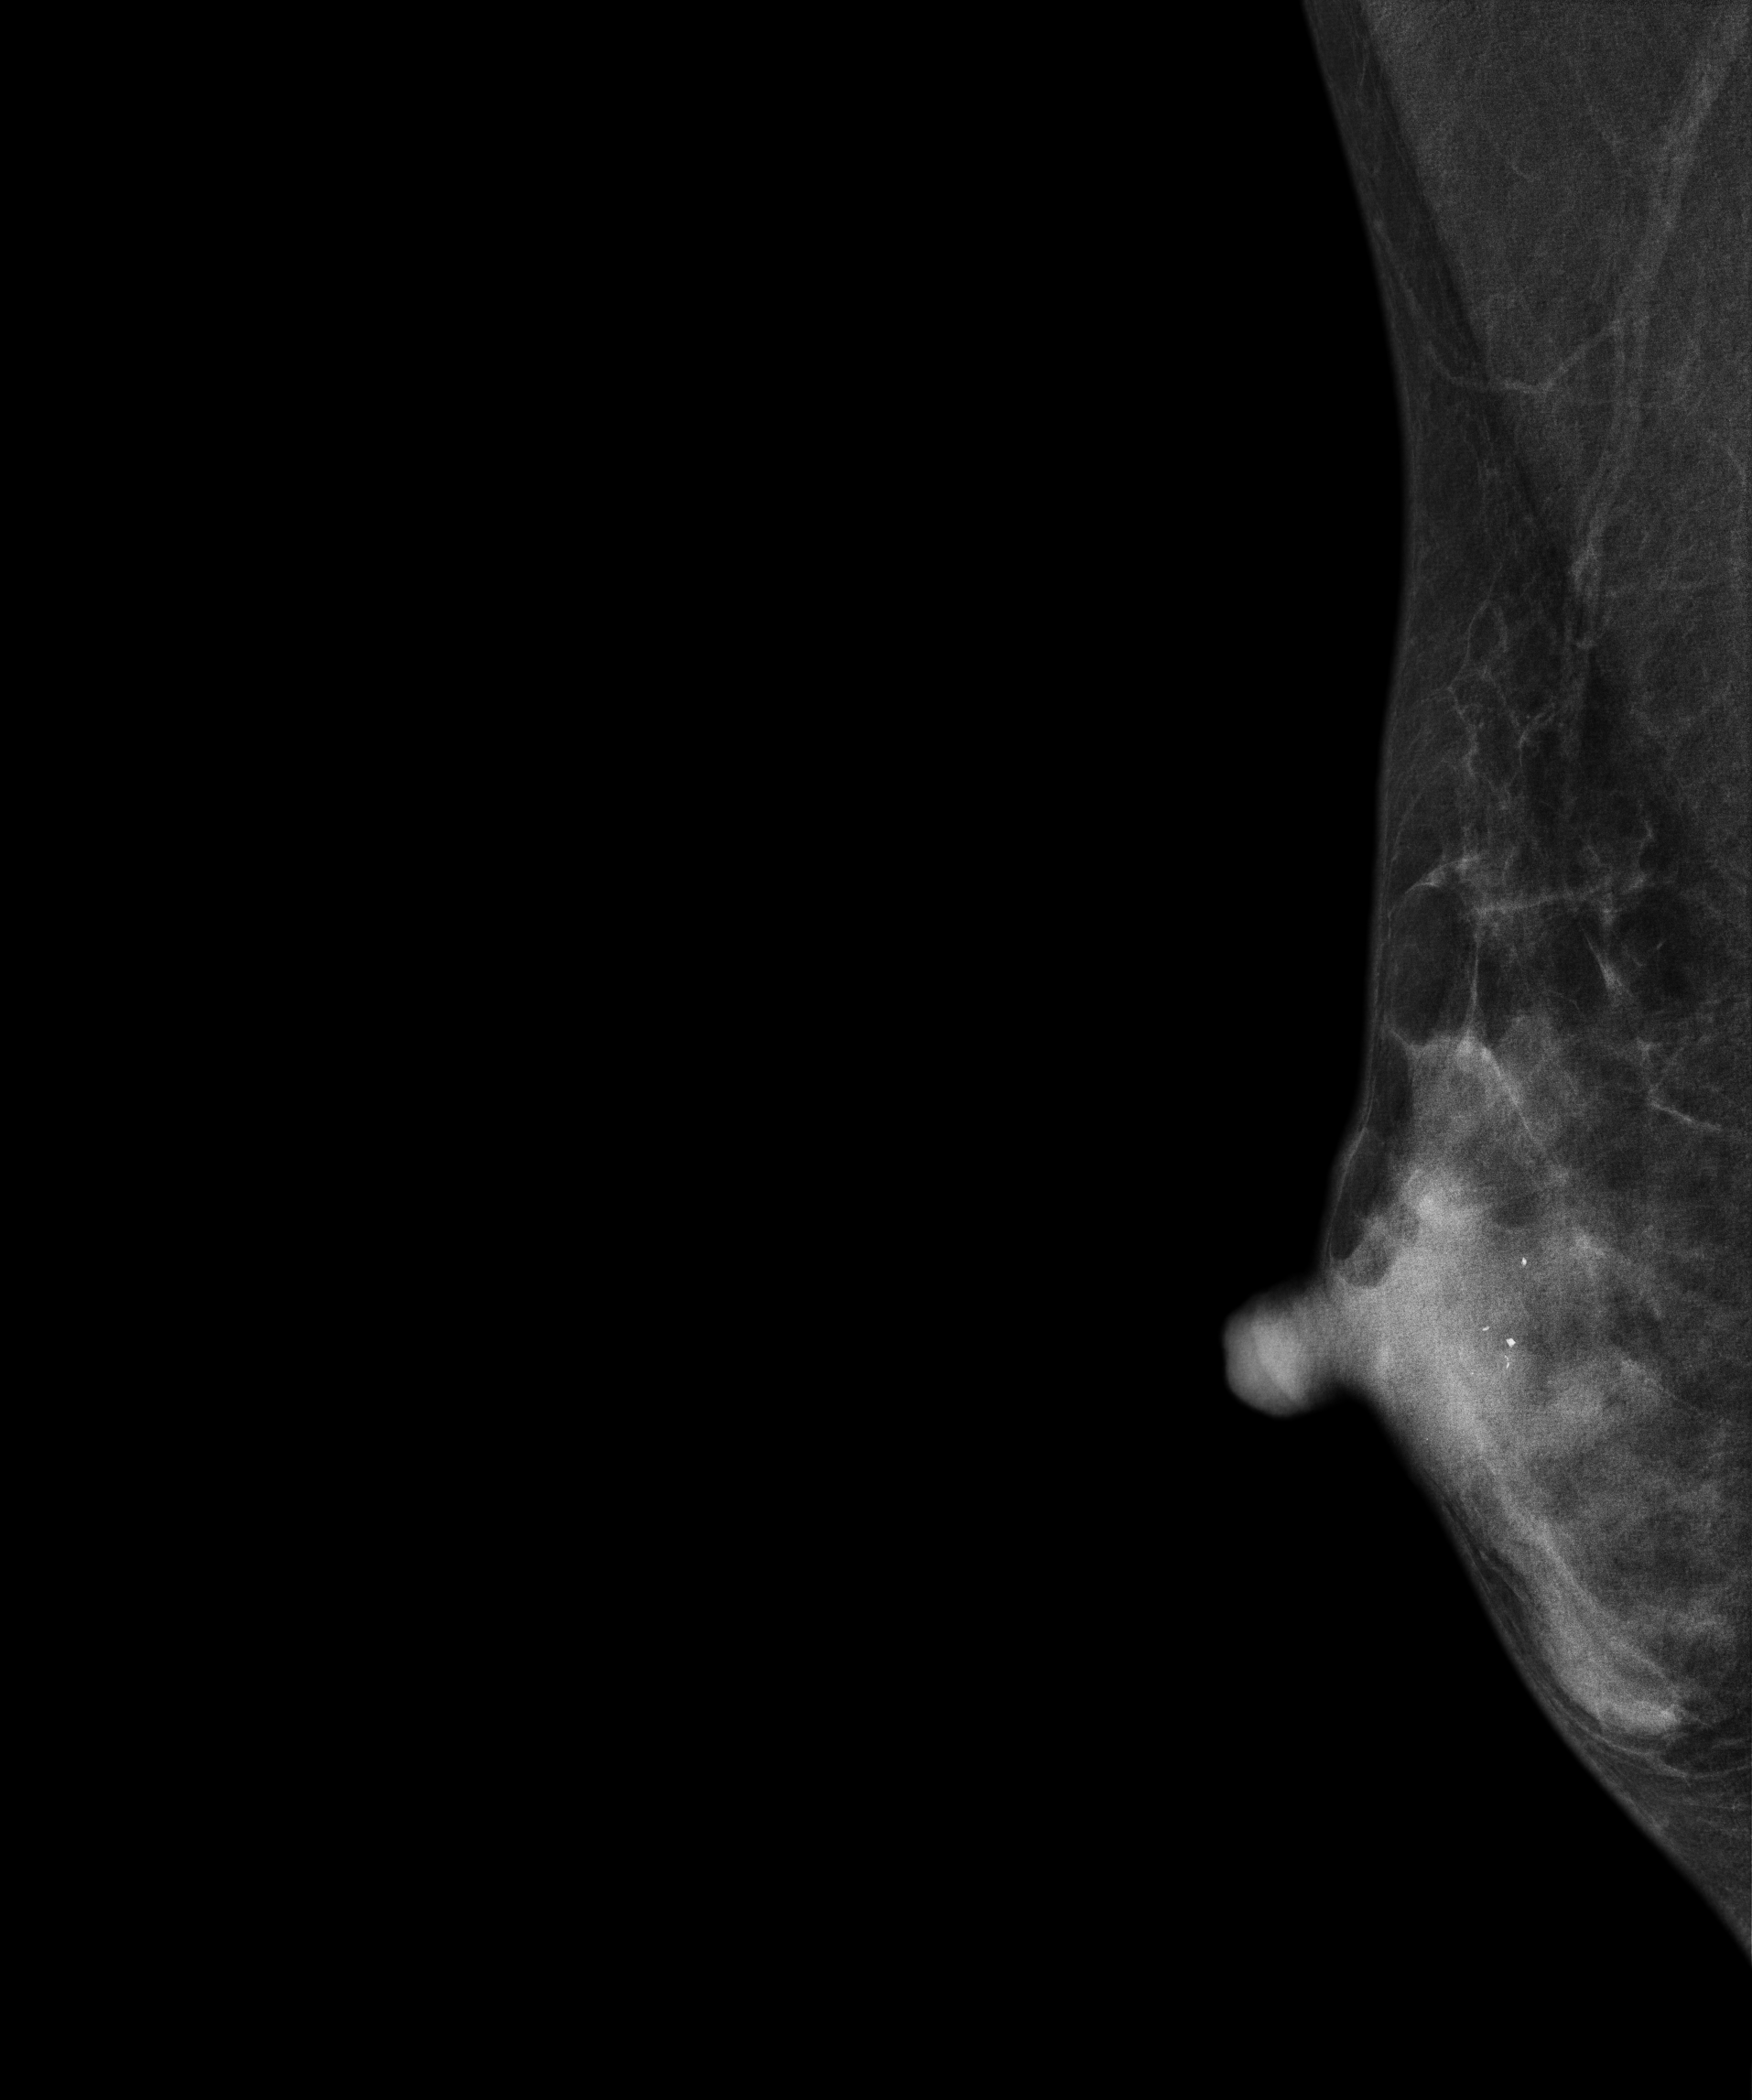
MLO mammogram of the right breast. 44 y/o patient.
This breast has calcifications, biopsy-confirmed benign.